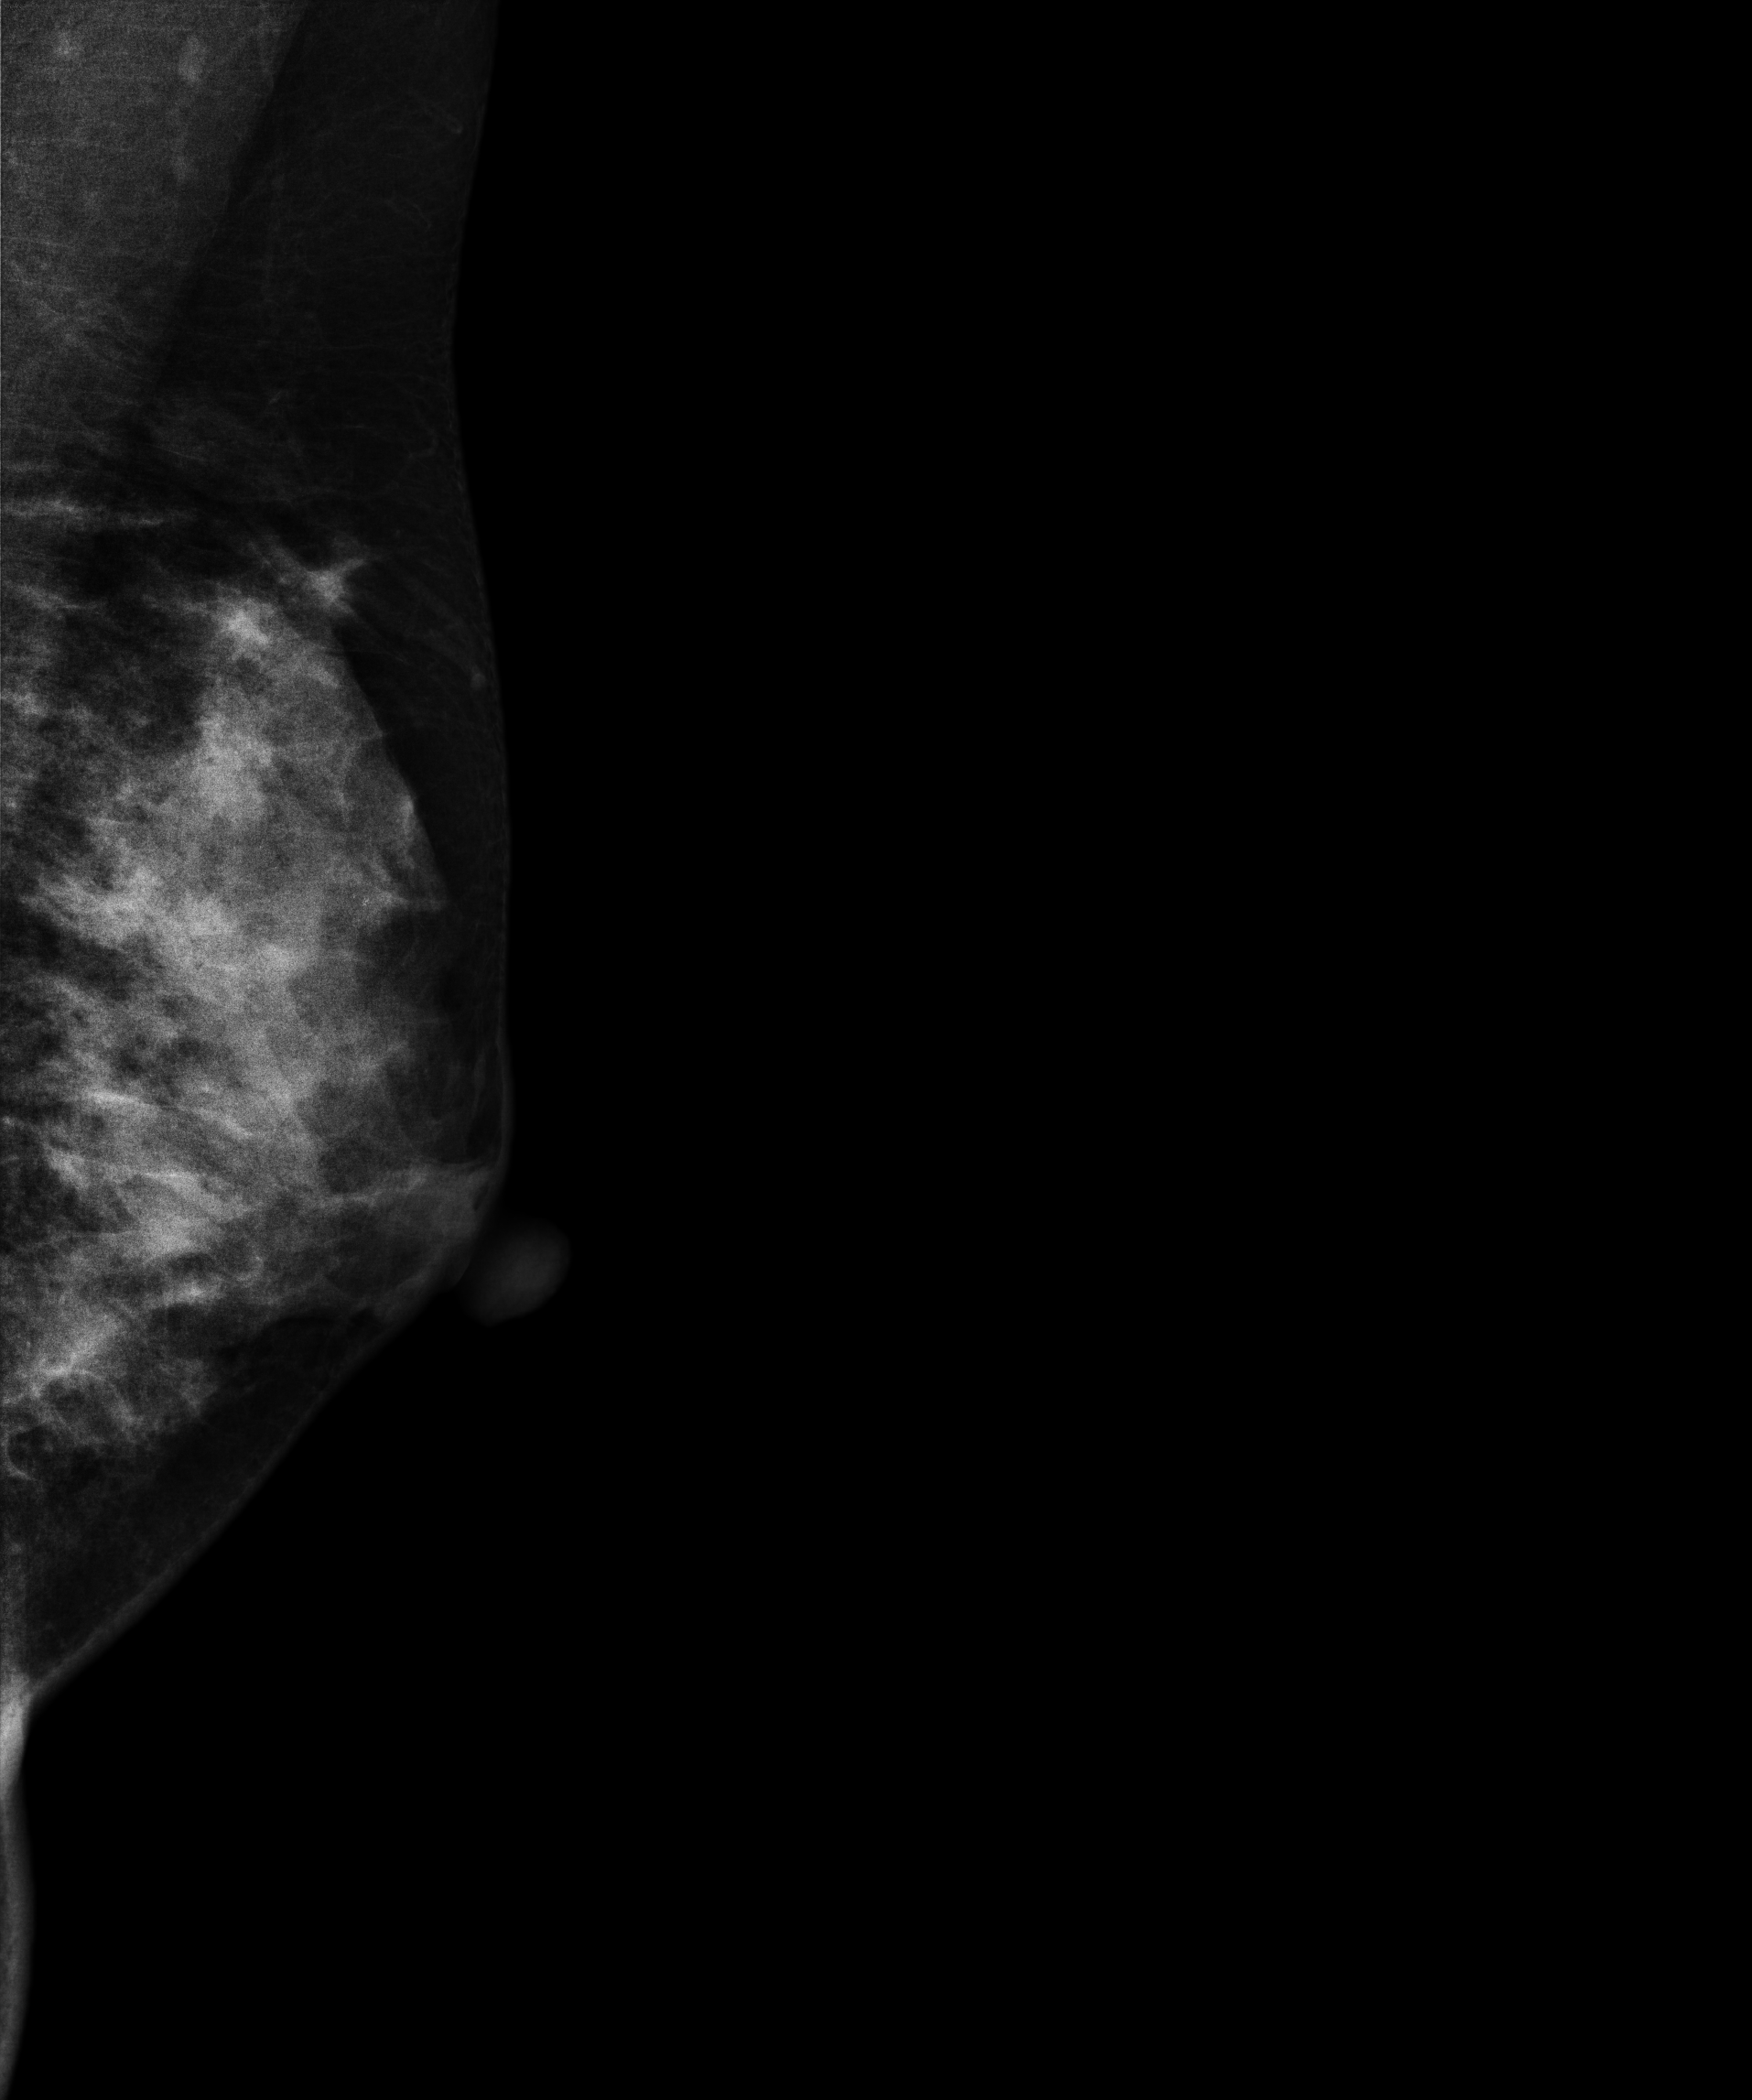
Left-breast mammogram, medio-lateral oblique. 37 y/o patient.
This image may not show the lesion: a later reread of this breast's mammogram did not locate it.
This breast has a mass, pathology-confirmed malignant. Molecular subtype: triple-negative.